MLO mammogram of the left breast. 45-year-old patient.
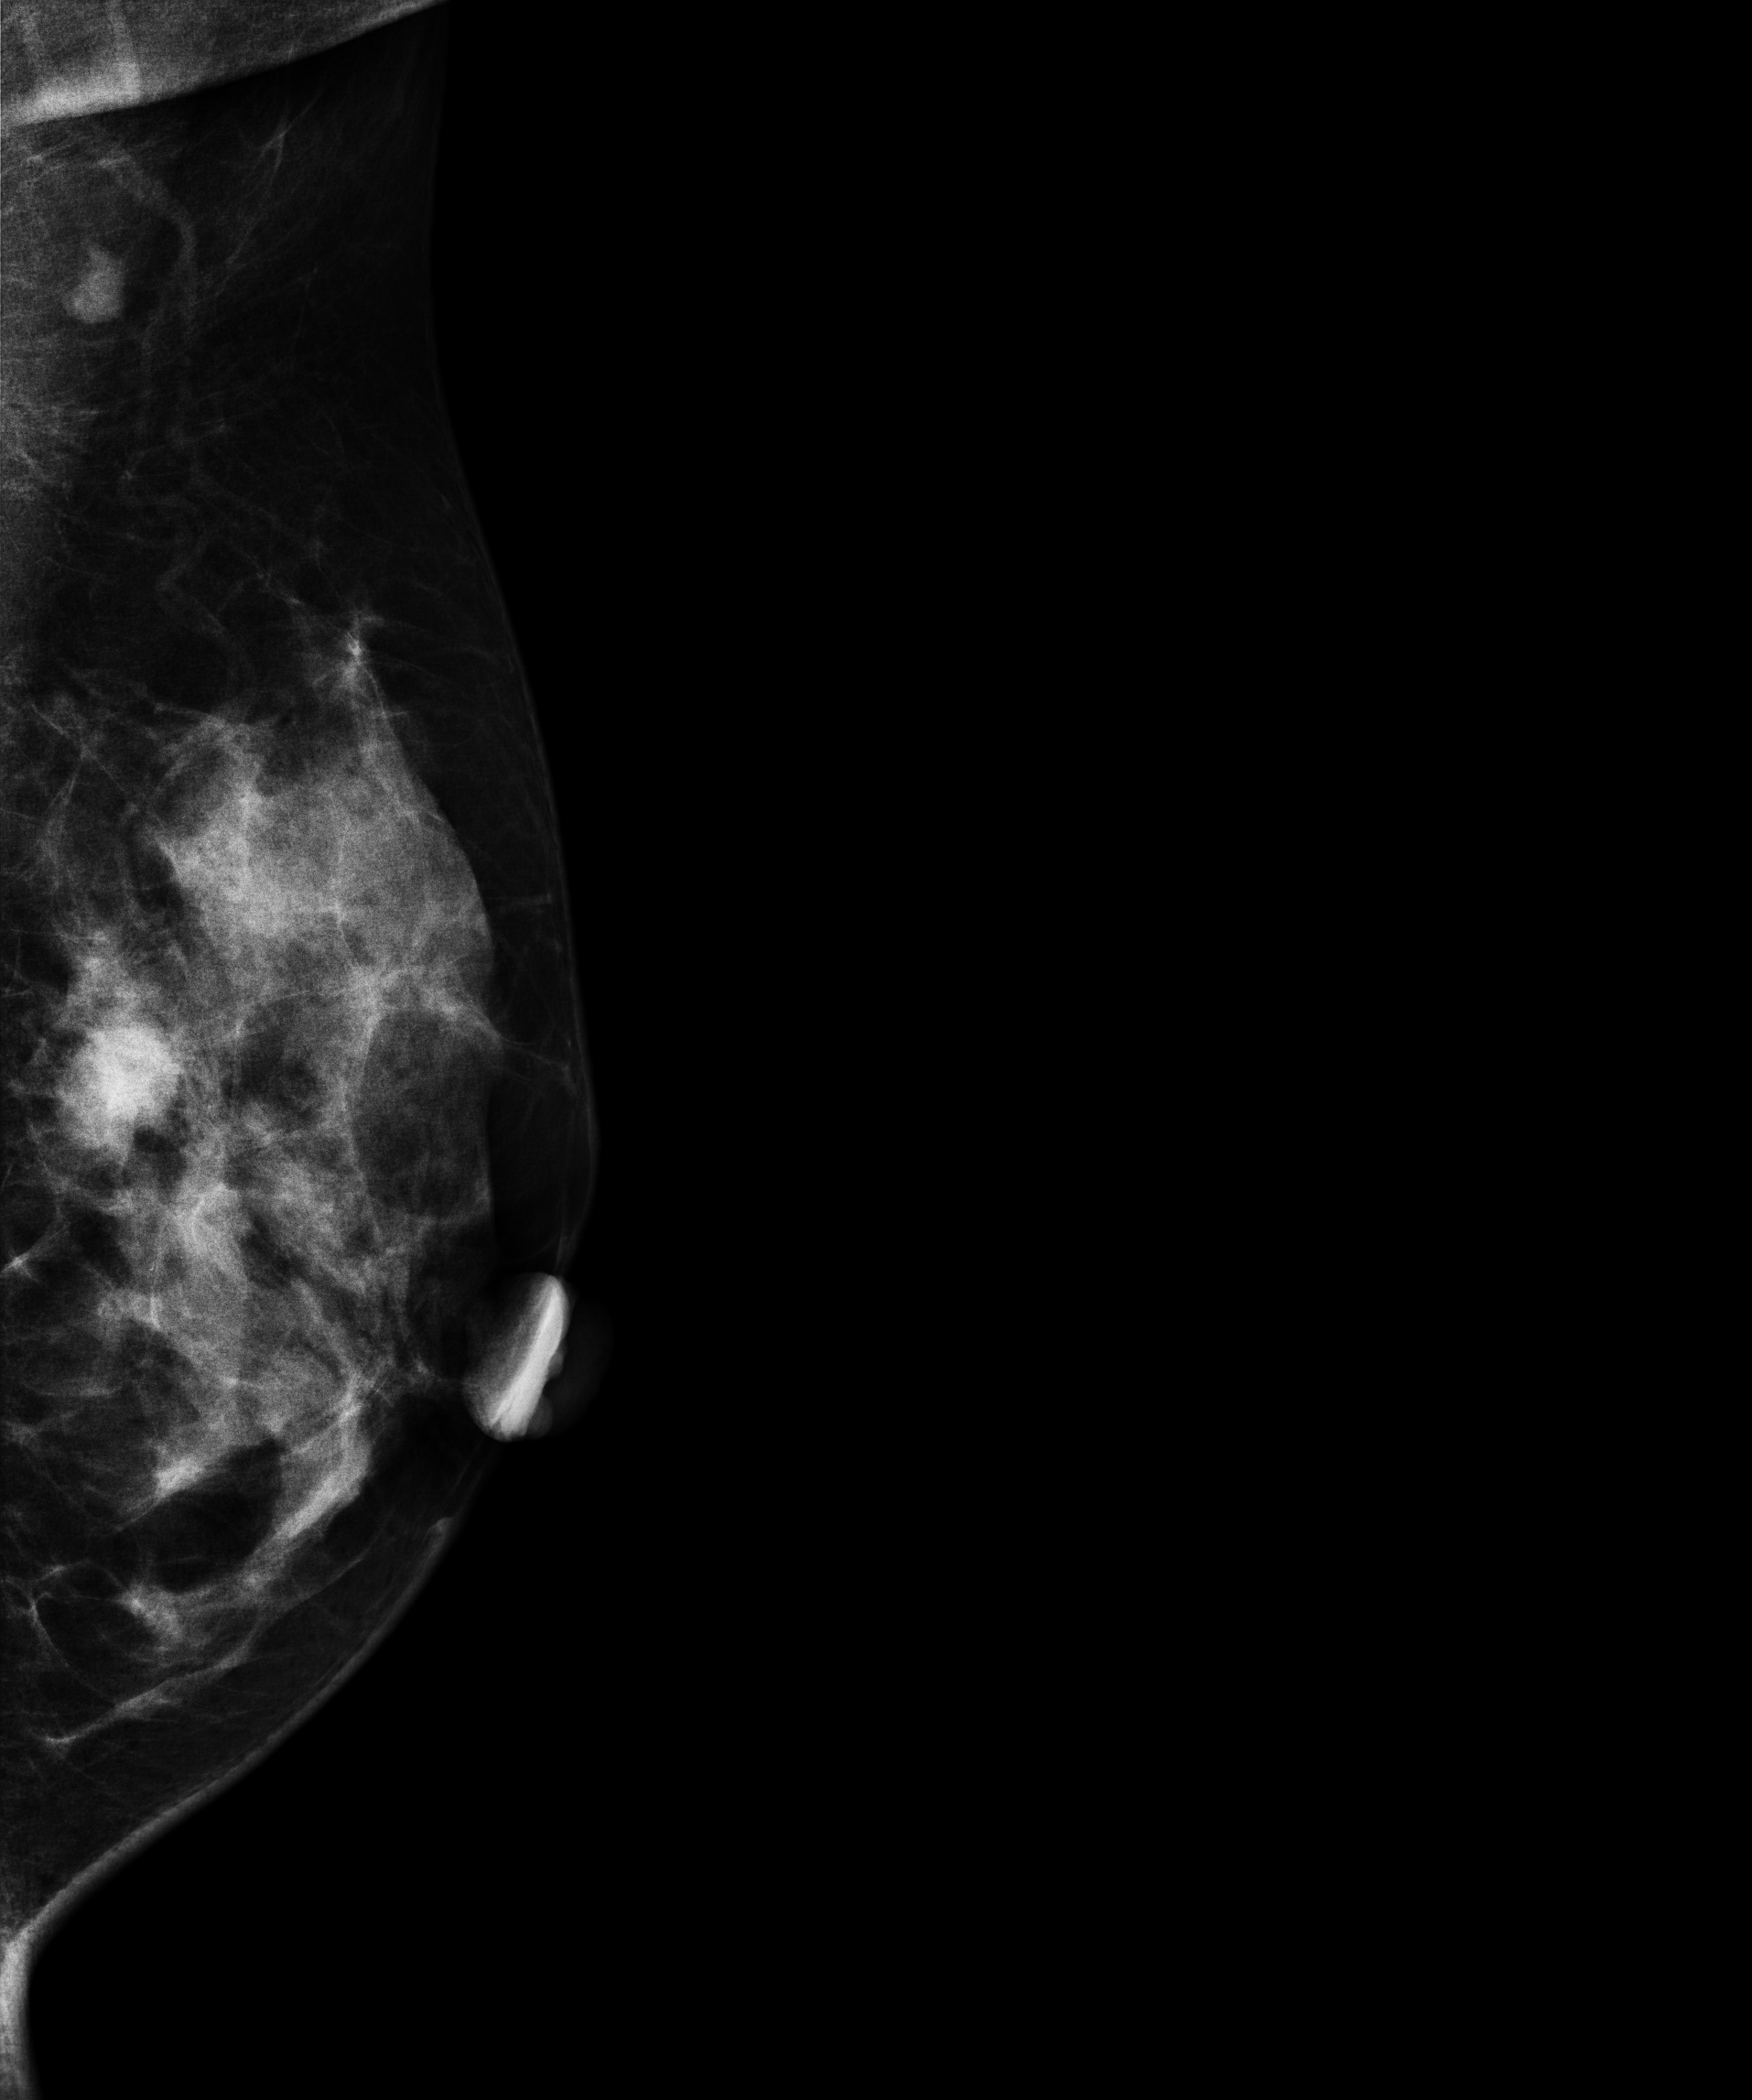
This breast has a mass, biopsy-proven malignant.